Mammogram, right breast, medio-lateral oblique view. 52 y/o patient.
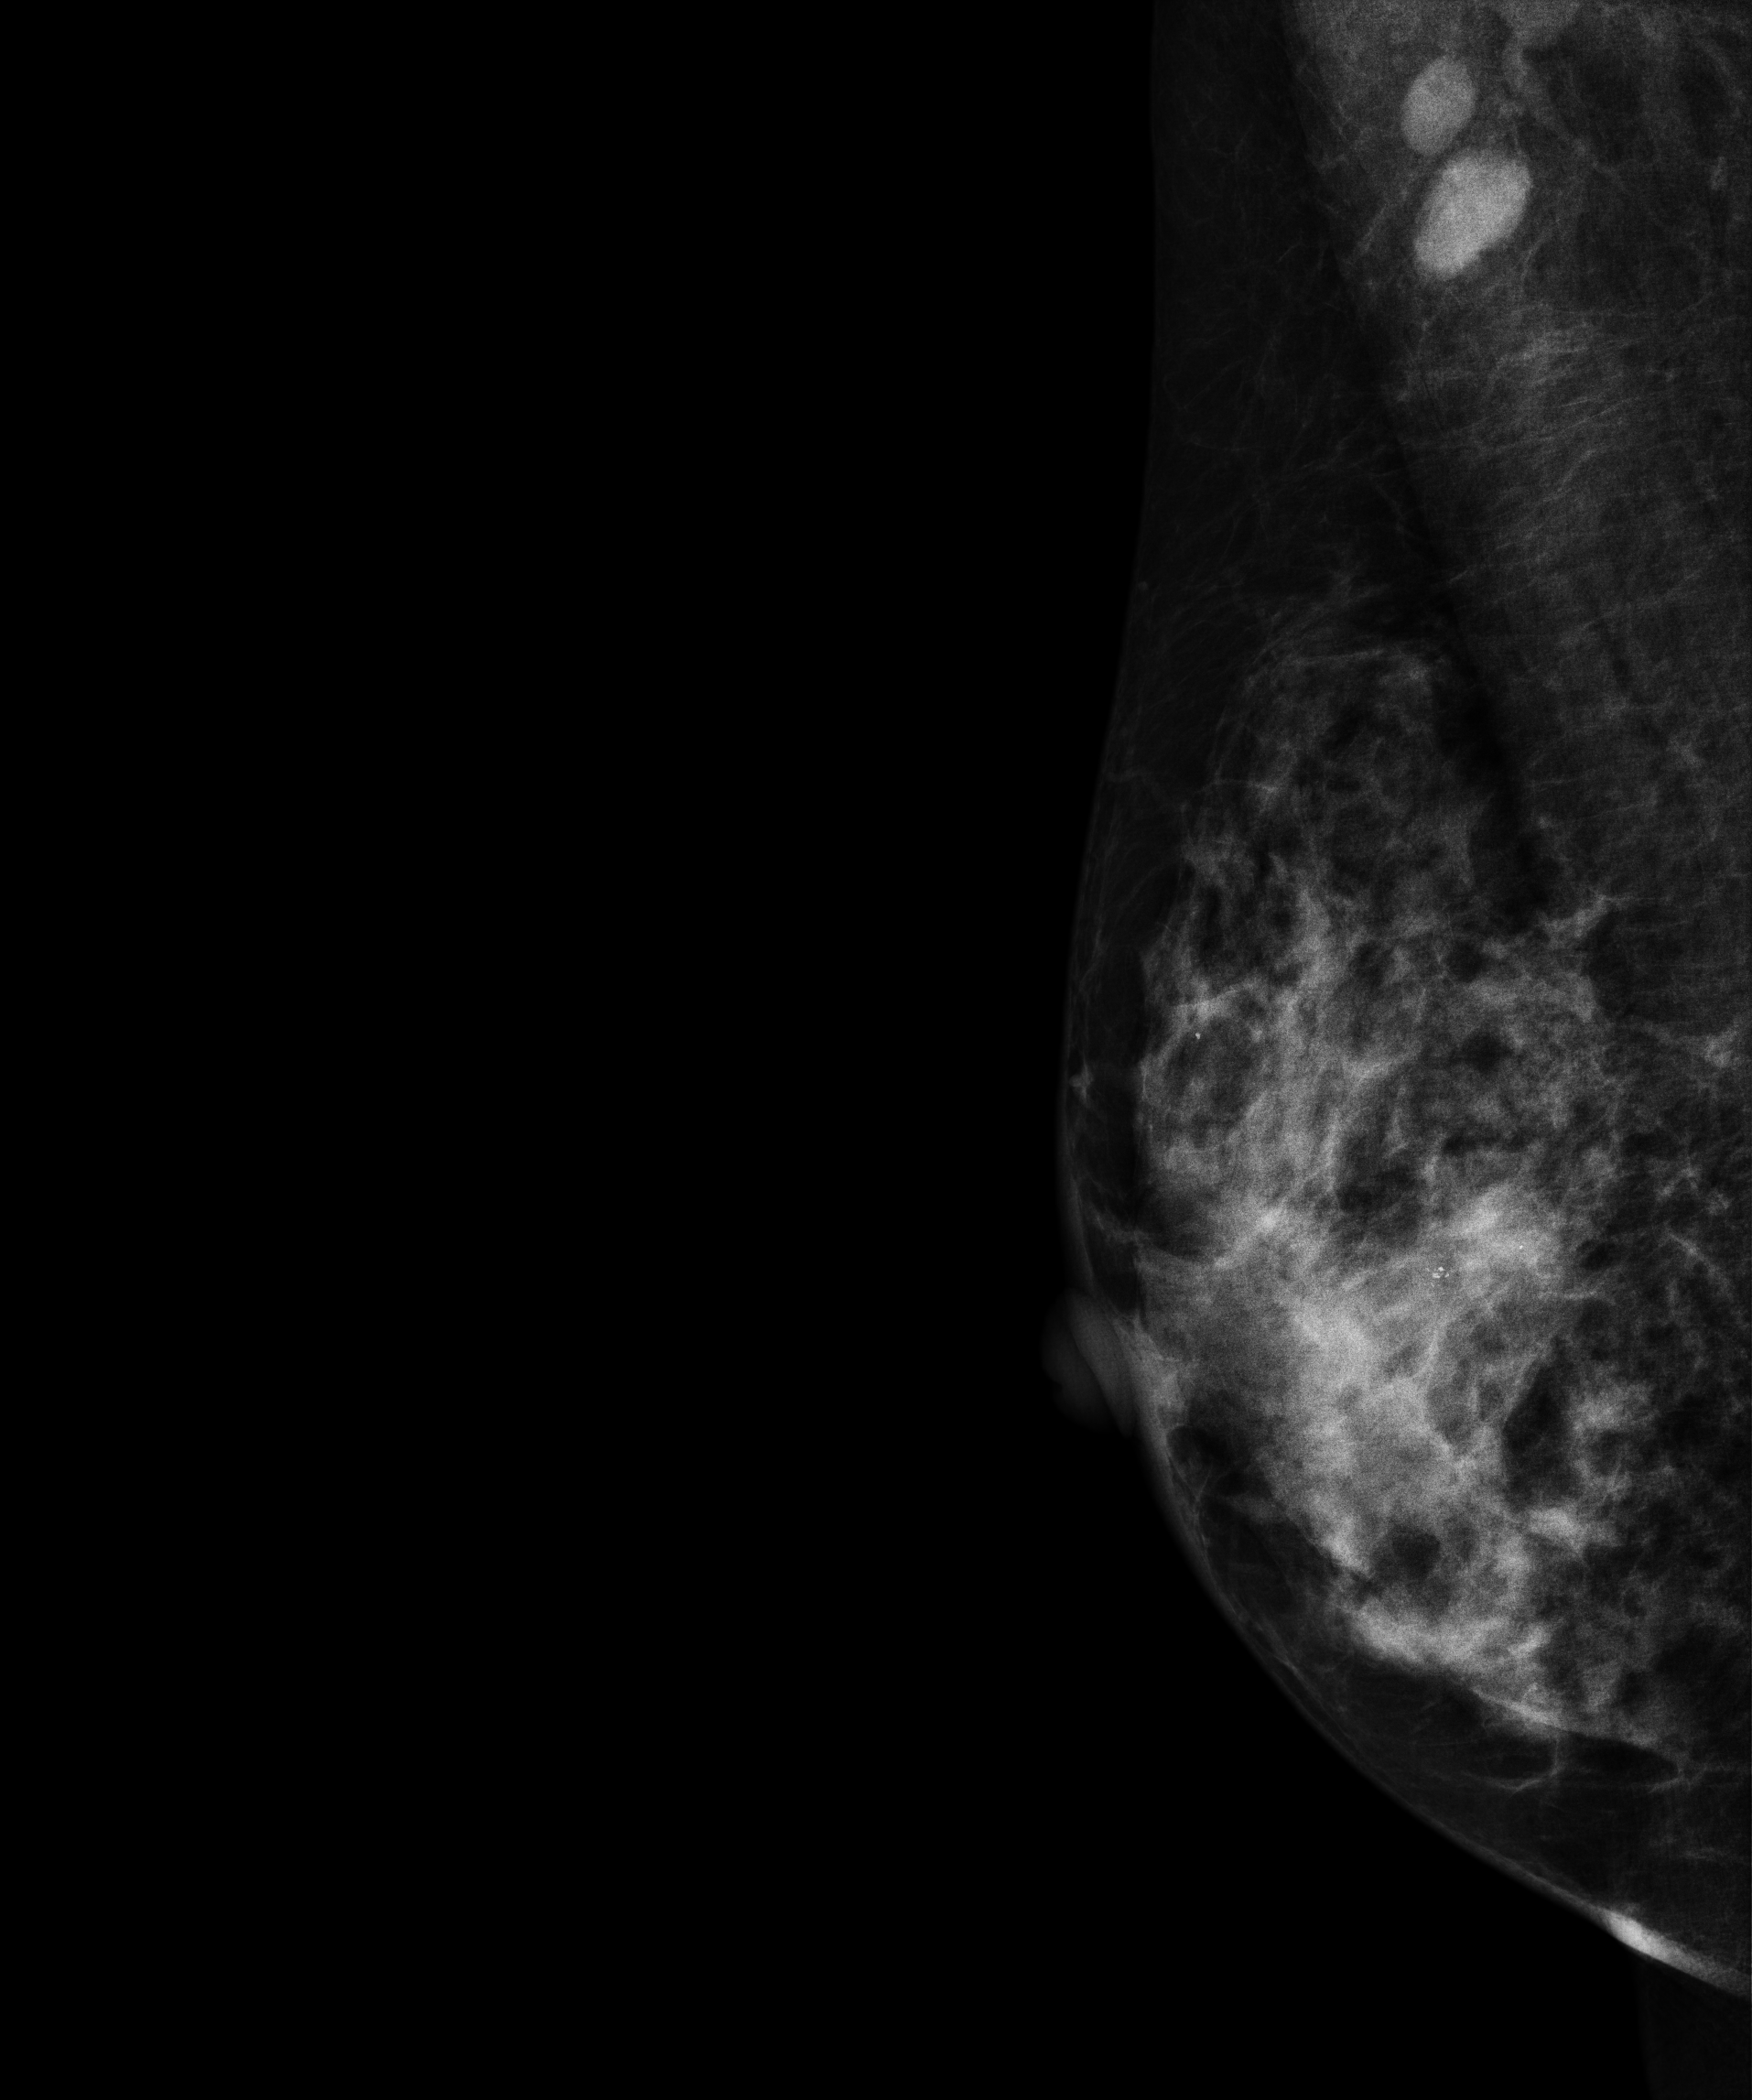
This breast has calcifications, biopsy-proven malignant. Molecular subtype: HER2-enriched.